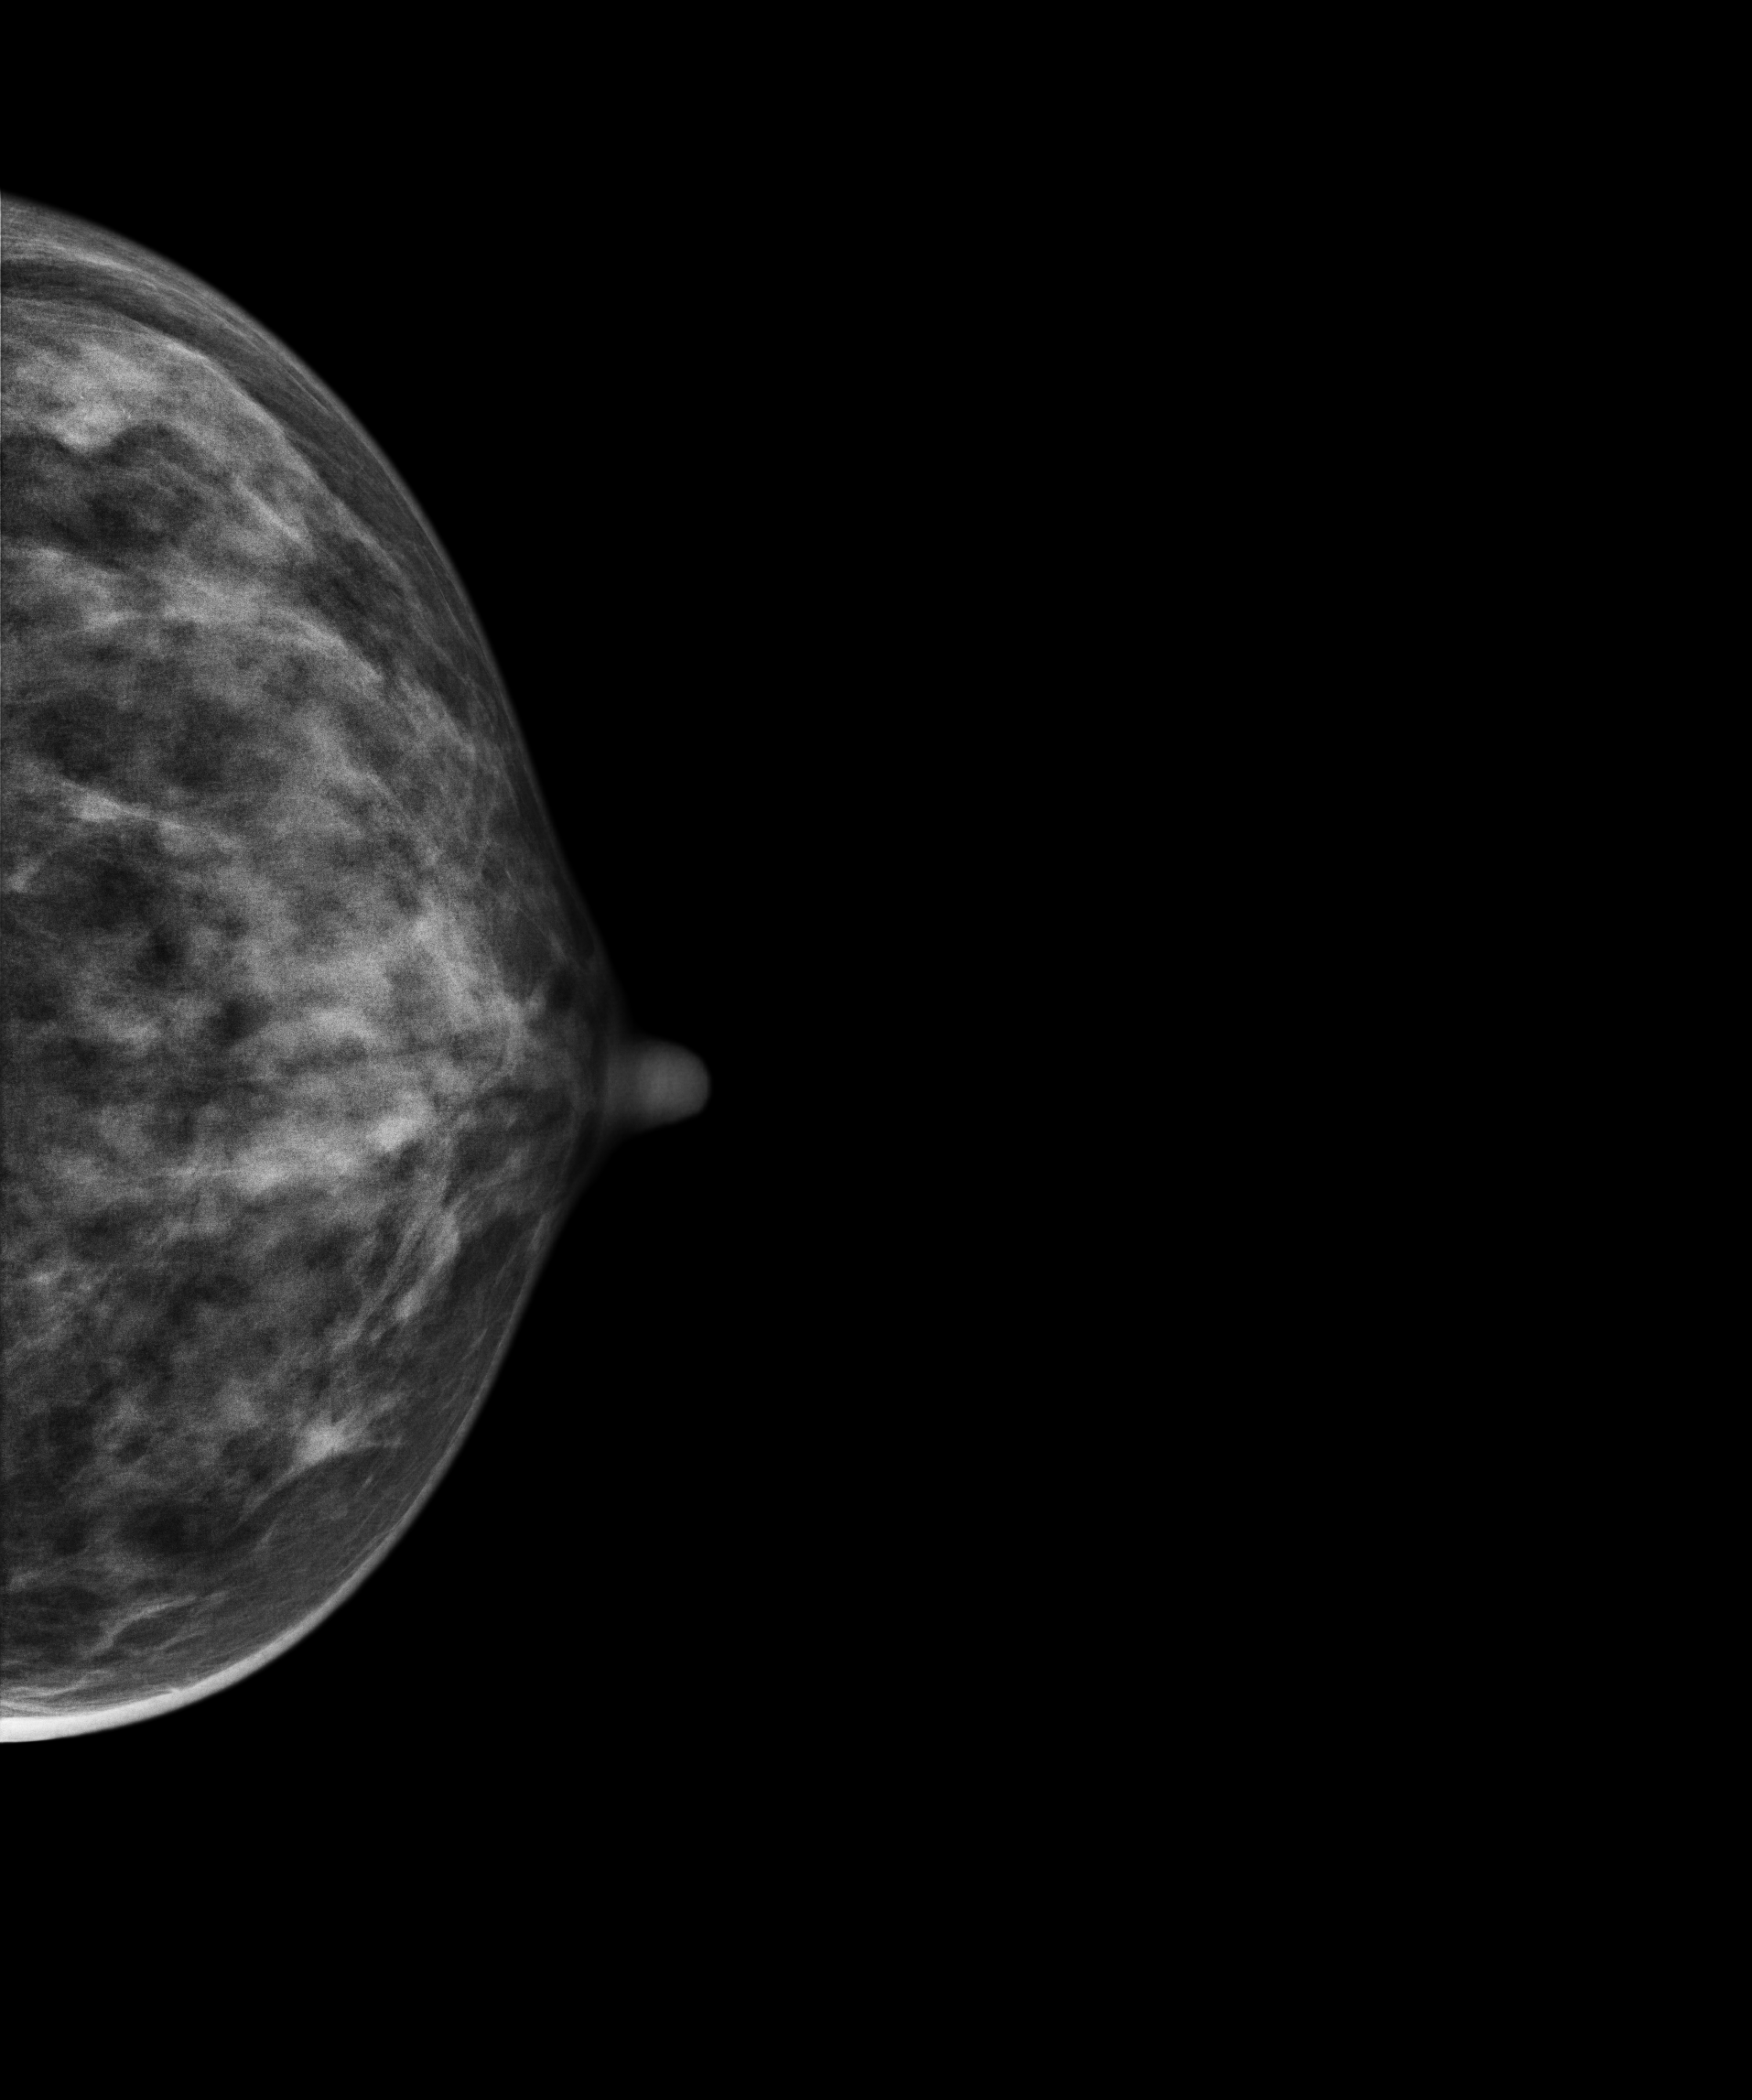
Mammogram — left cranio-caudal. 31-year-old patient.
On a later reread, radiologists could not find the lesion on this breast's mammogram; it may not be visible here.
This breast has a mass and calcifications, pathology-confirmed malignant. Molecular subtype: luminal B.